Right-breast mammogram, medio-lateral oblique. 50 y/o patient.
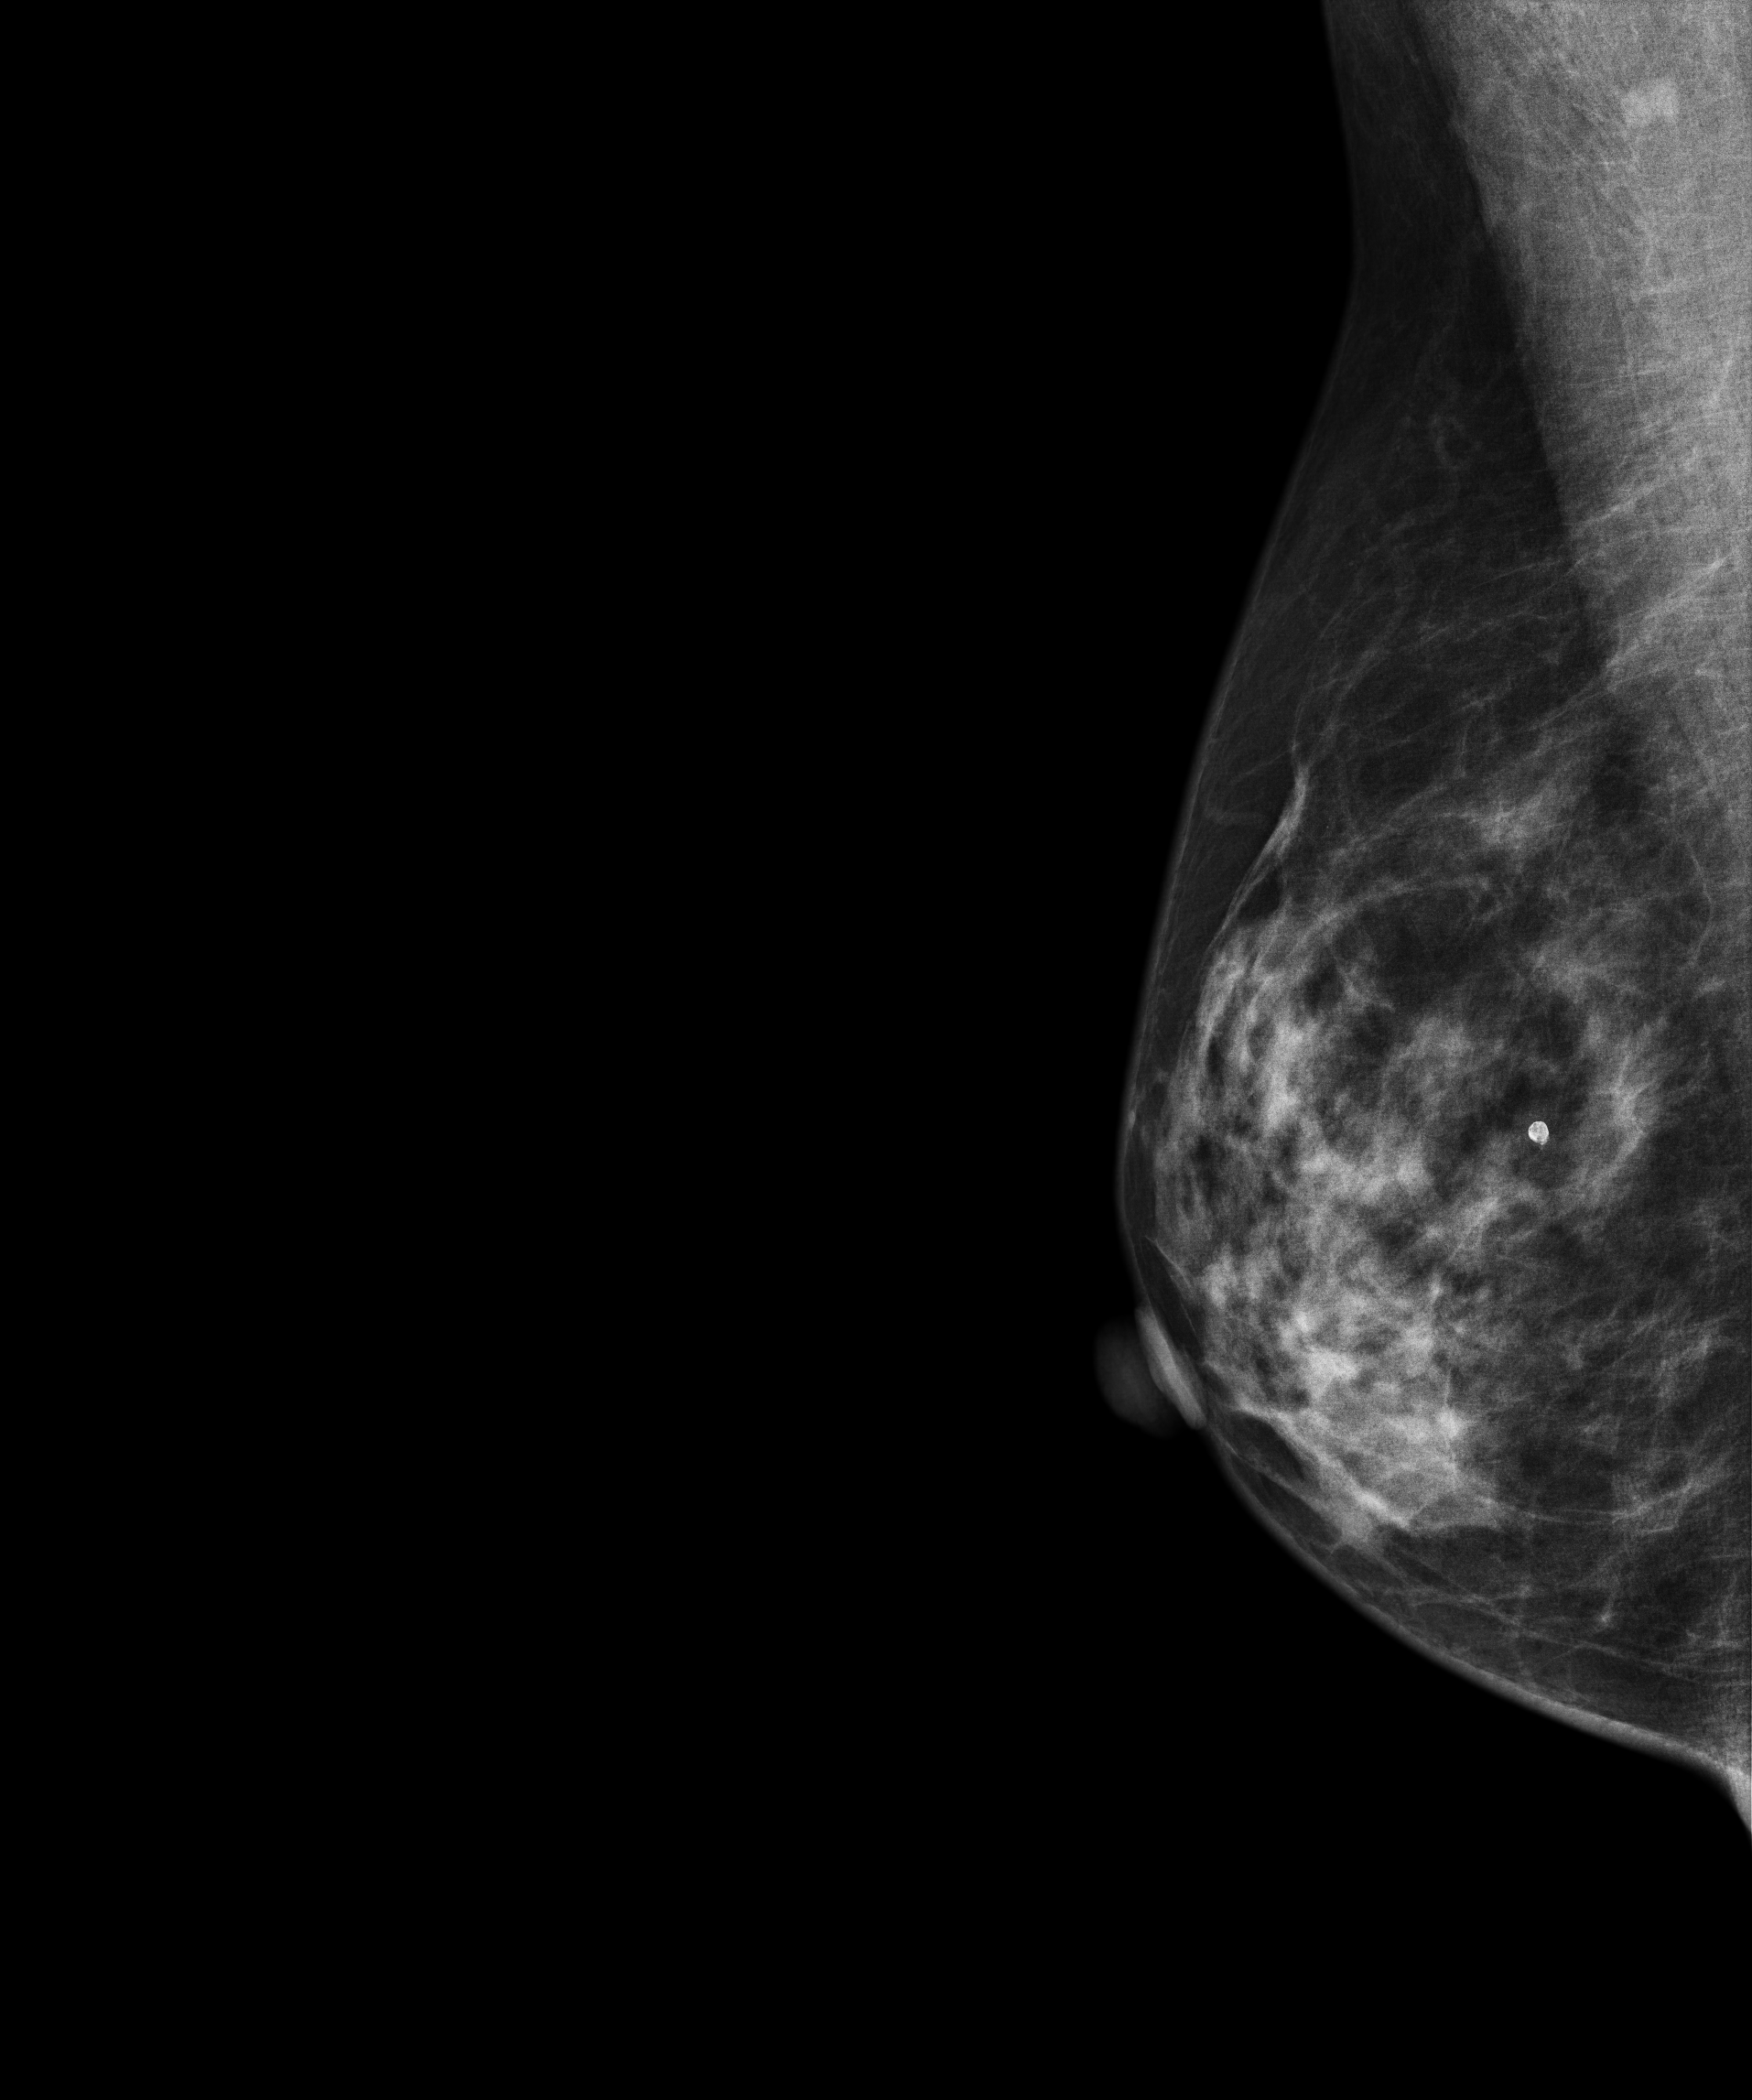
Contralateral breast — no documented abnormality on this side.